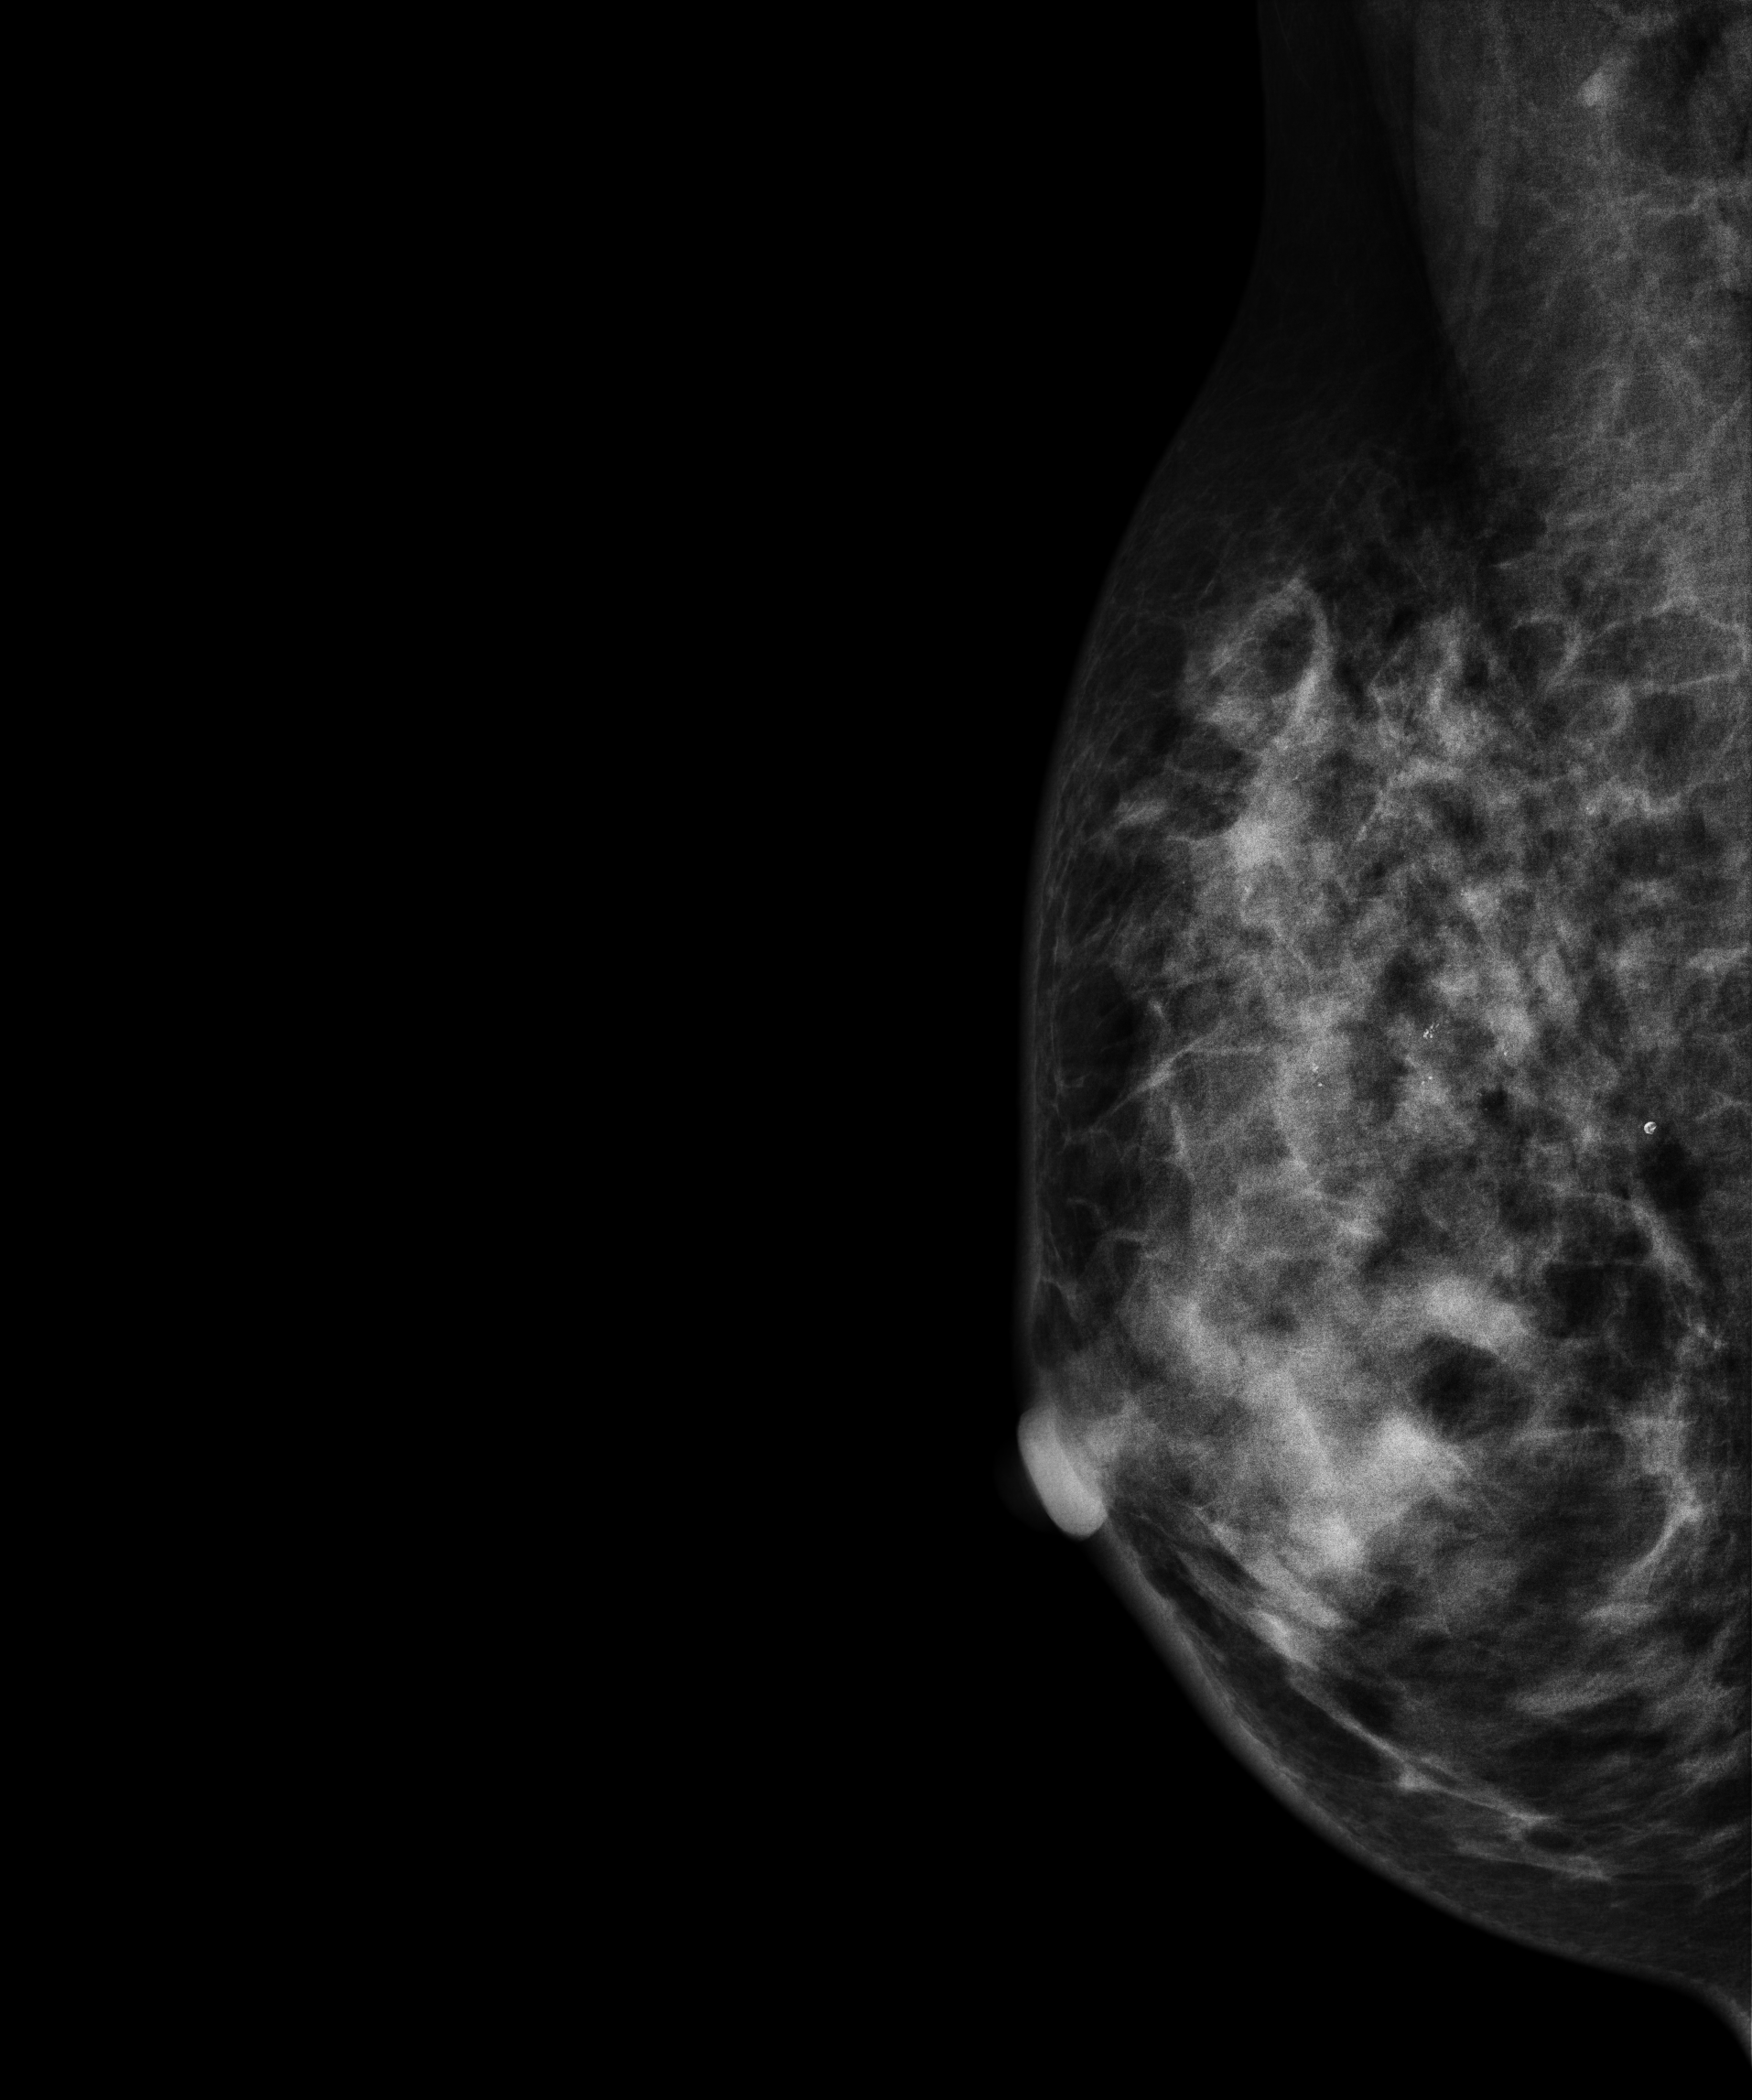
Mammogram — right MLO. 32 y/o patient.
This breast has calcifications, pathology-confirmed malignant. Molecular subtype: HER2-enriched.